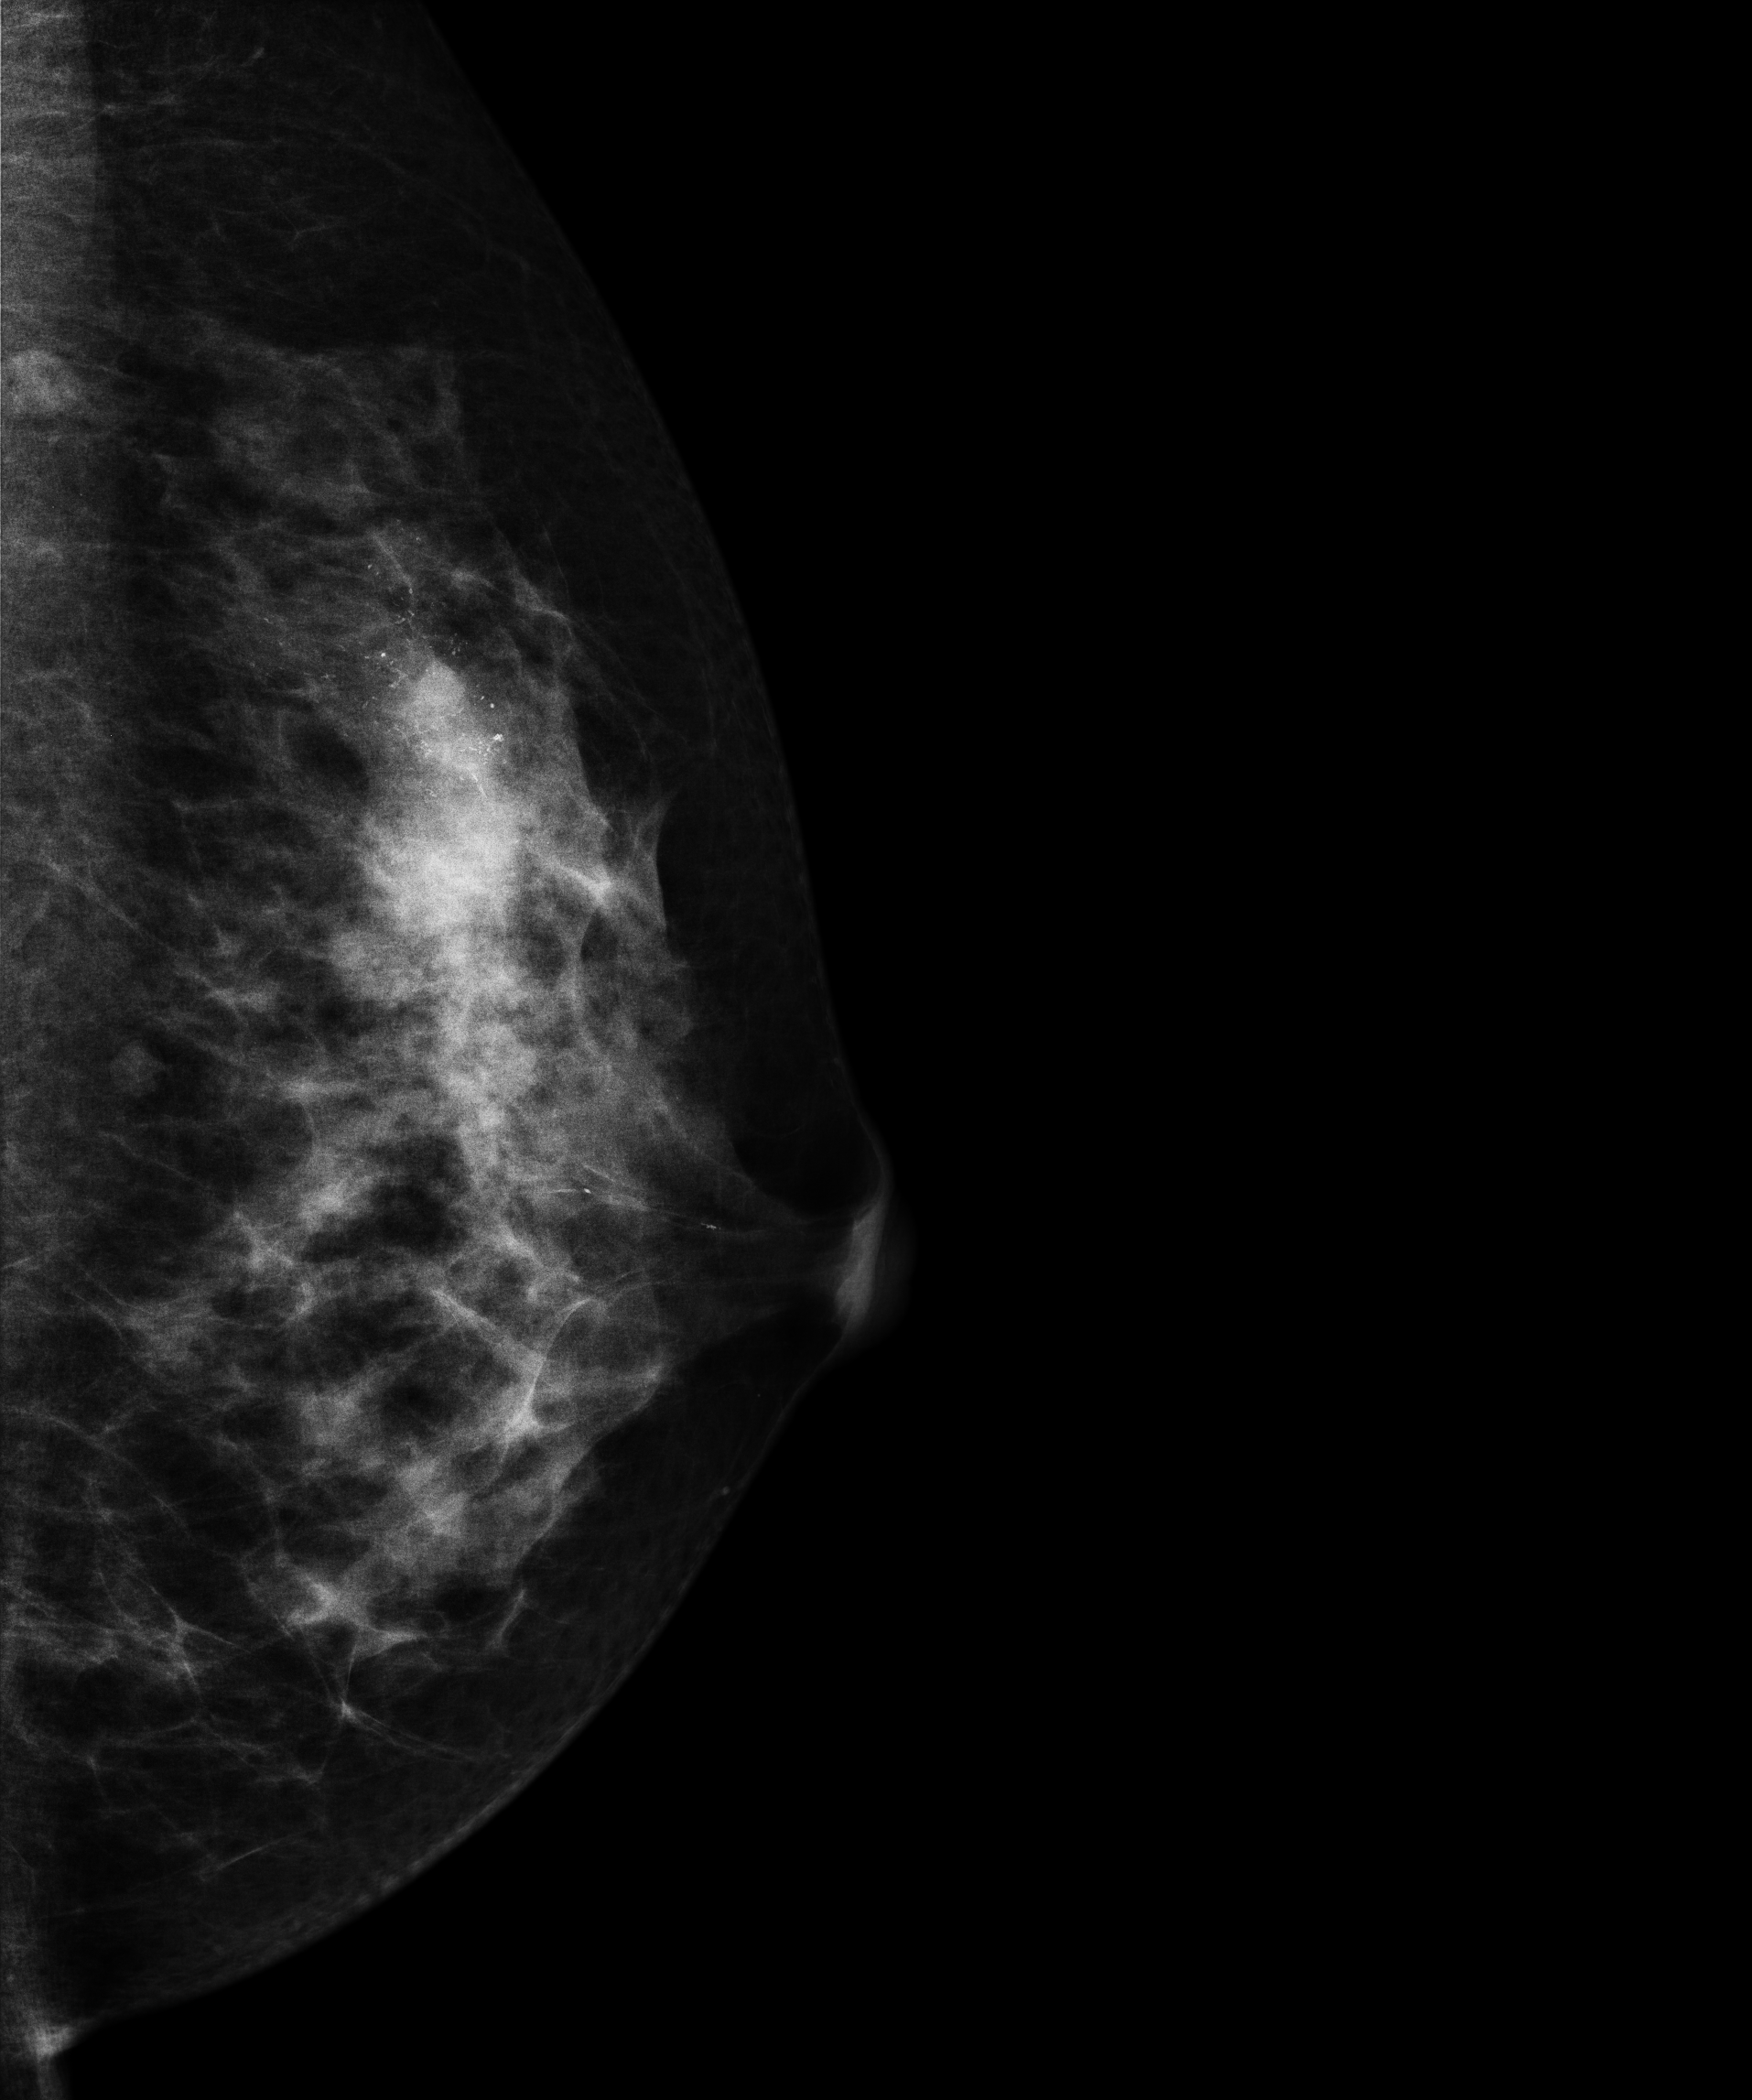
Mammogram — left medio-lateral oblique. 40 y/o patient.
This breast has a mass and calcifications, biopsy-confirmed malignant. Molecular subtype: HER2-enriched.